Mammogram, left breast, medio-lateral oblique view. 47-year-old patient.
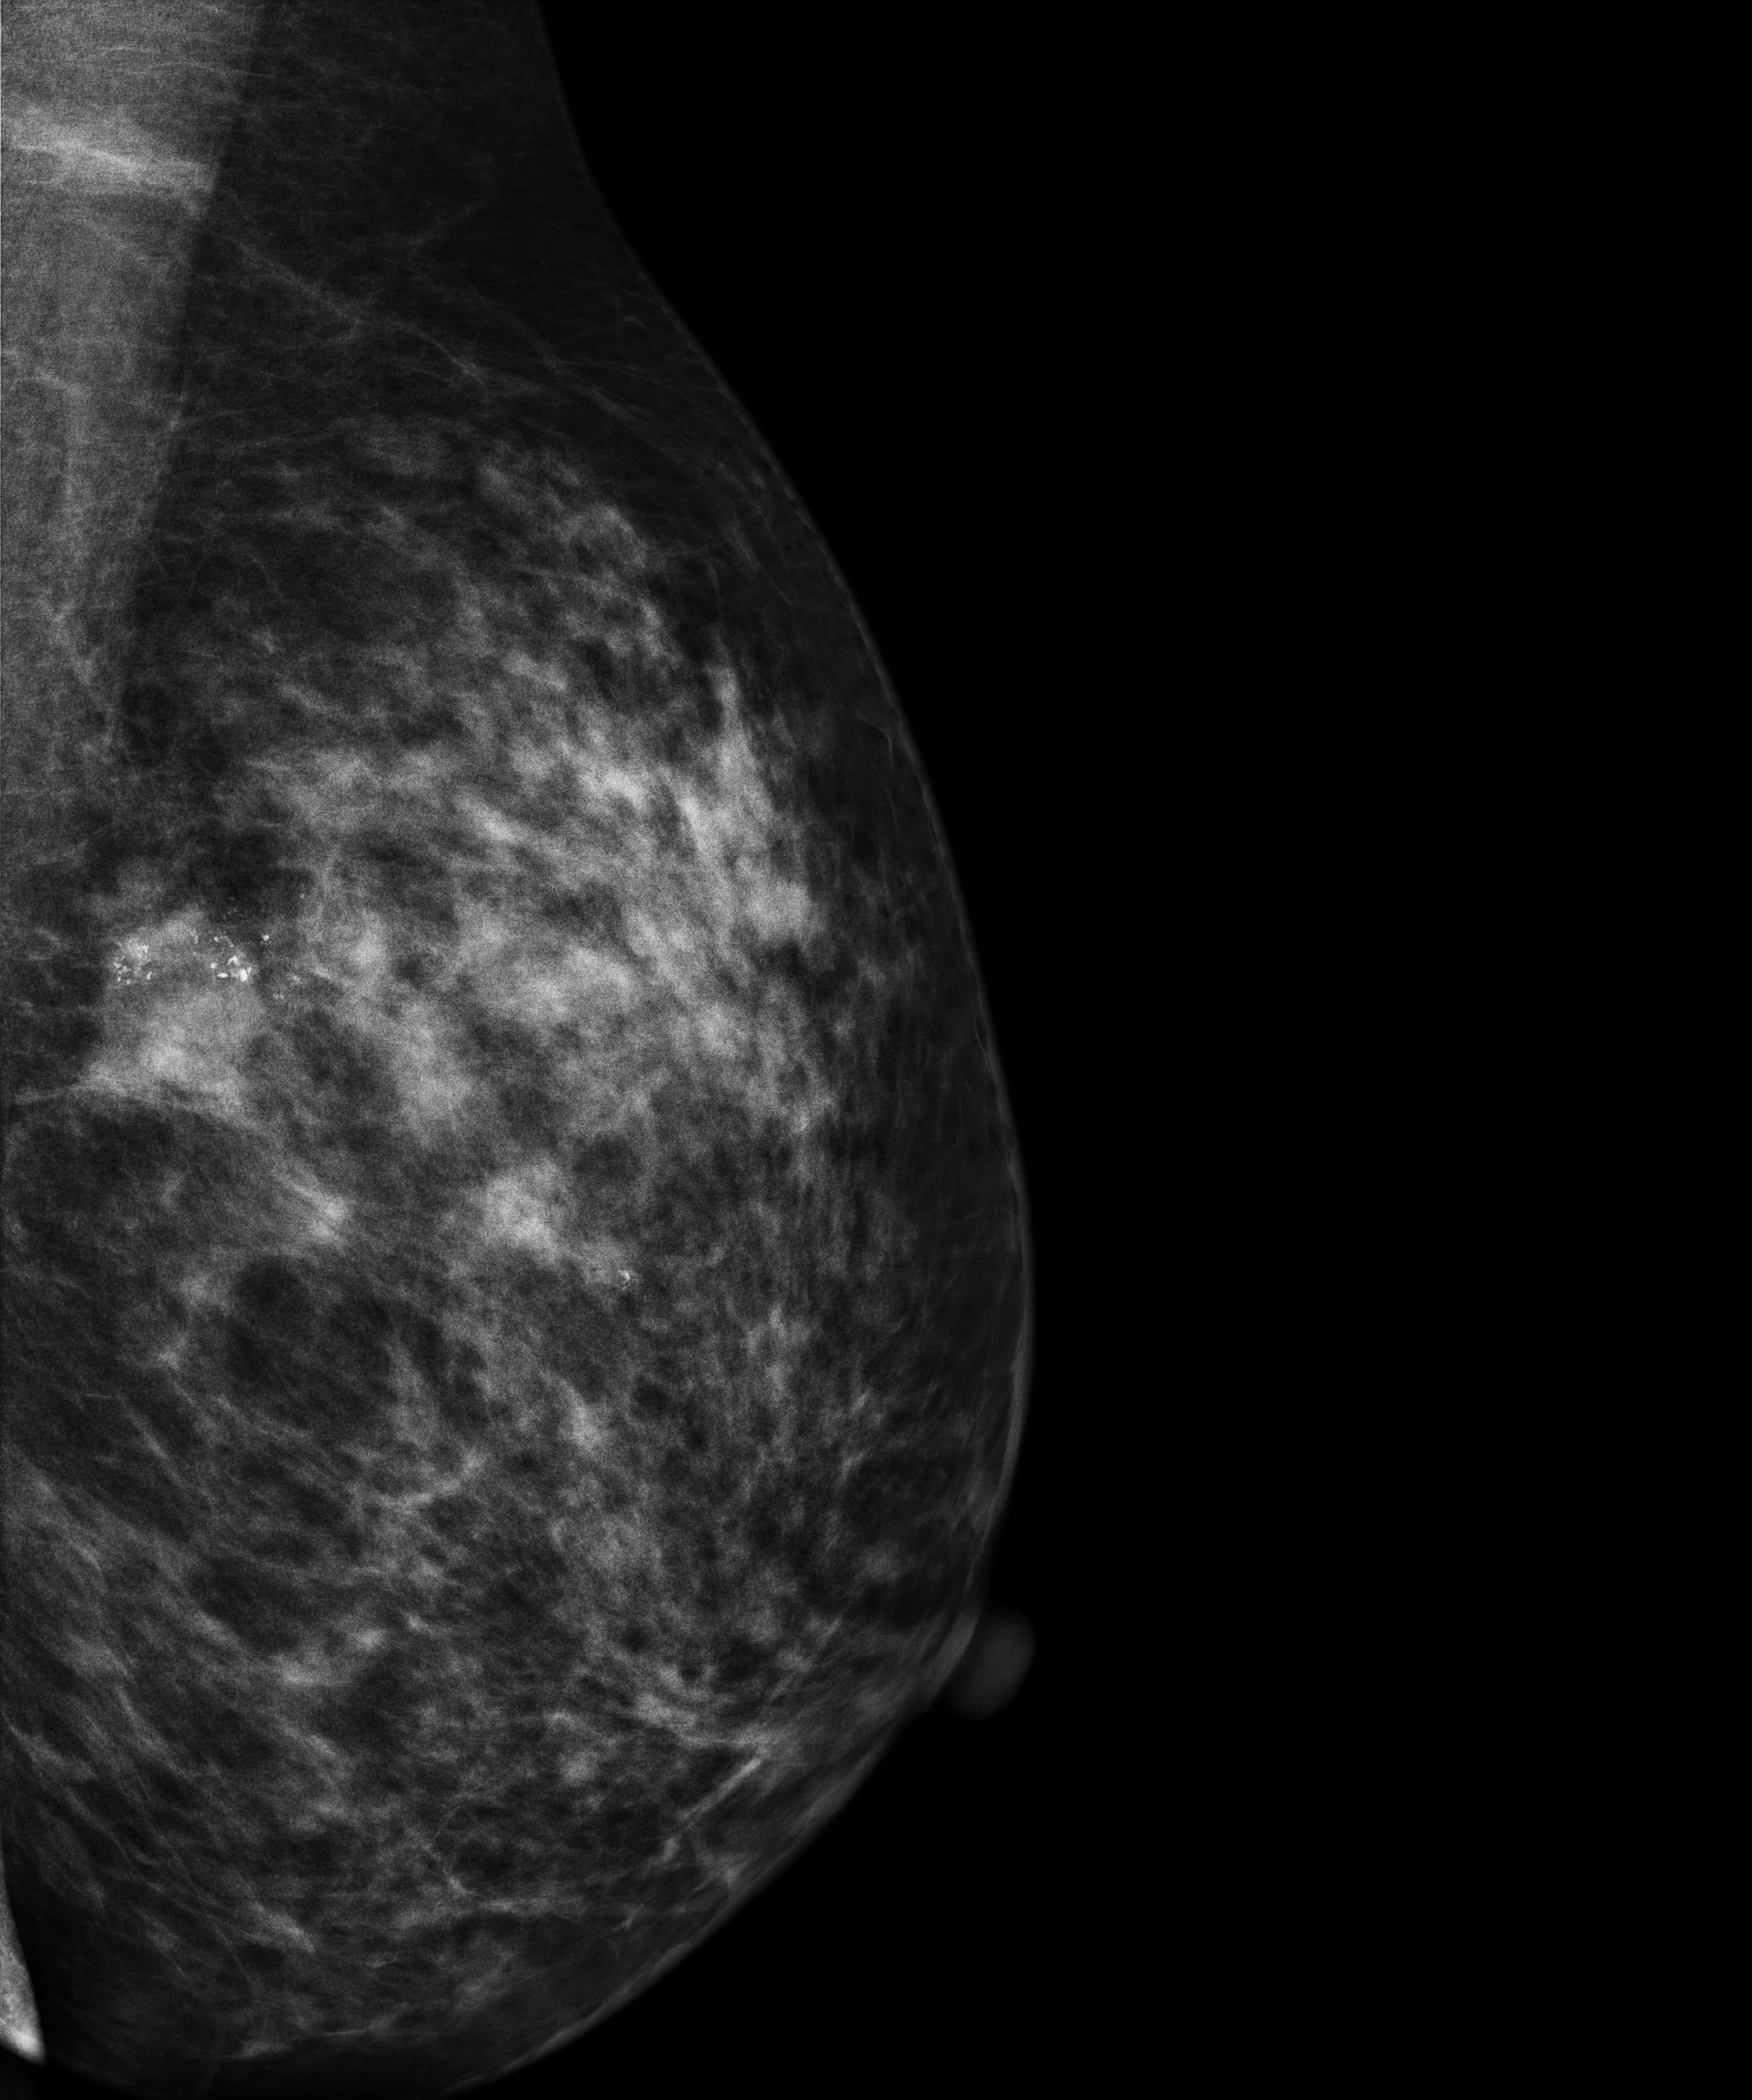
This breast has a mass and calcifications, pathology-confirmed malignant.